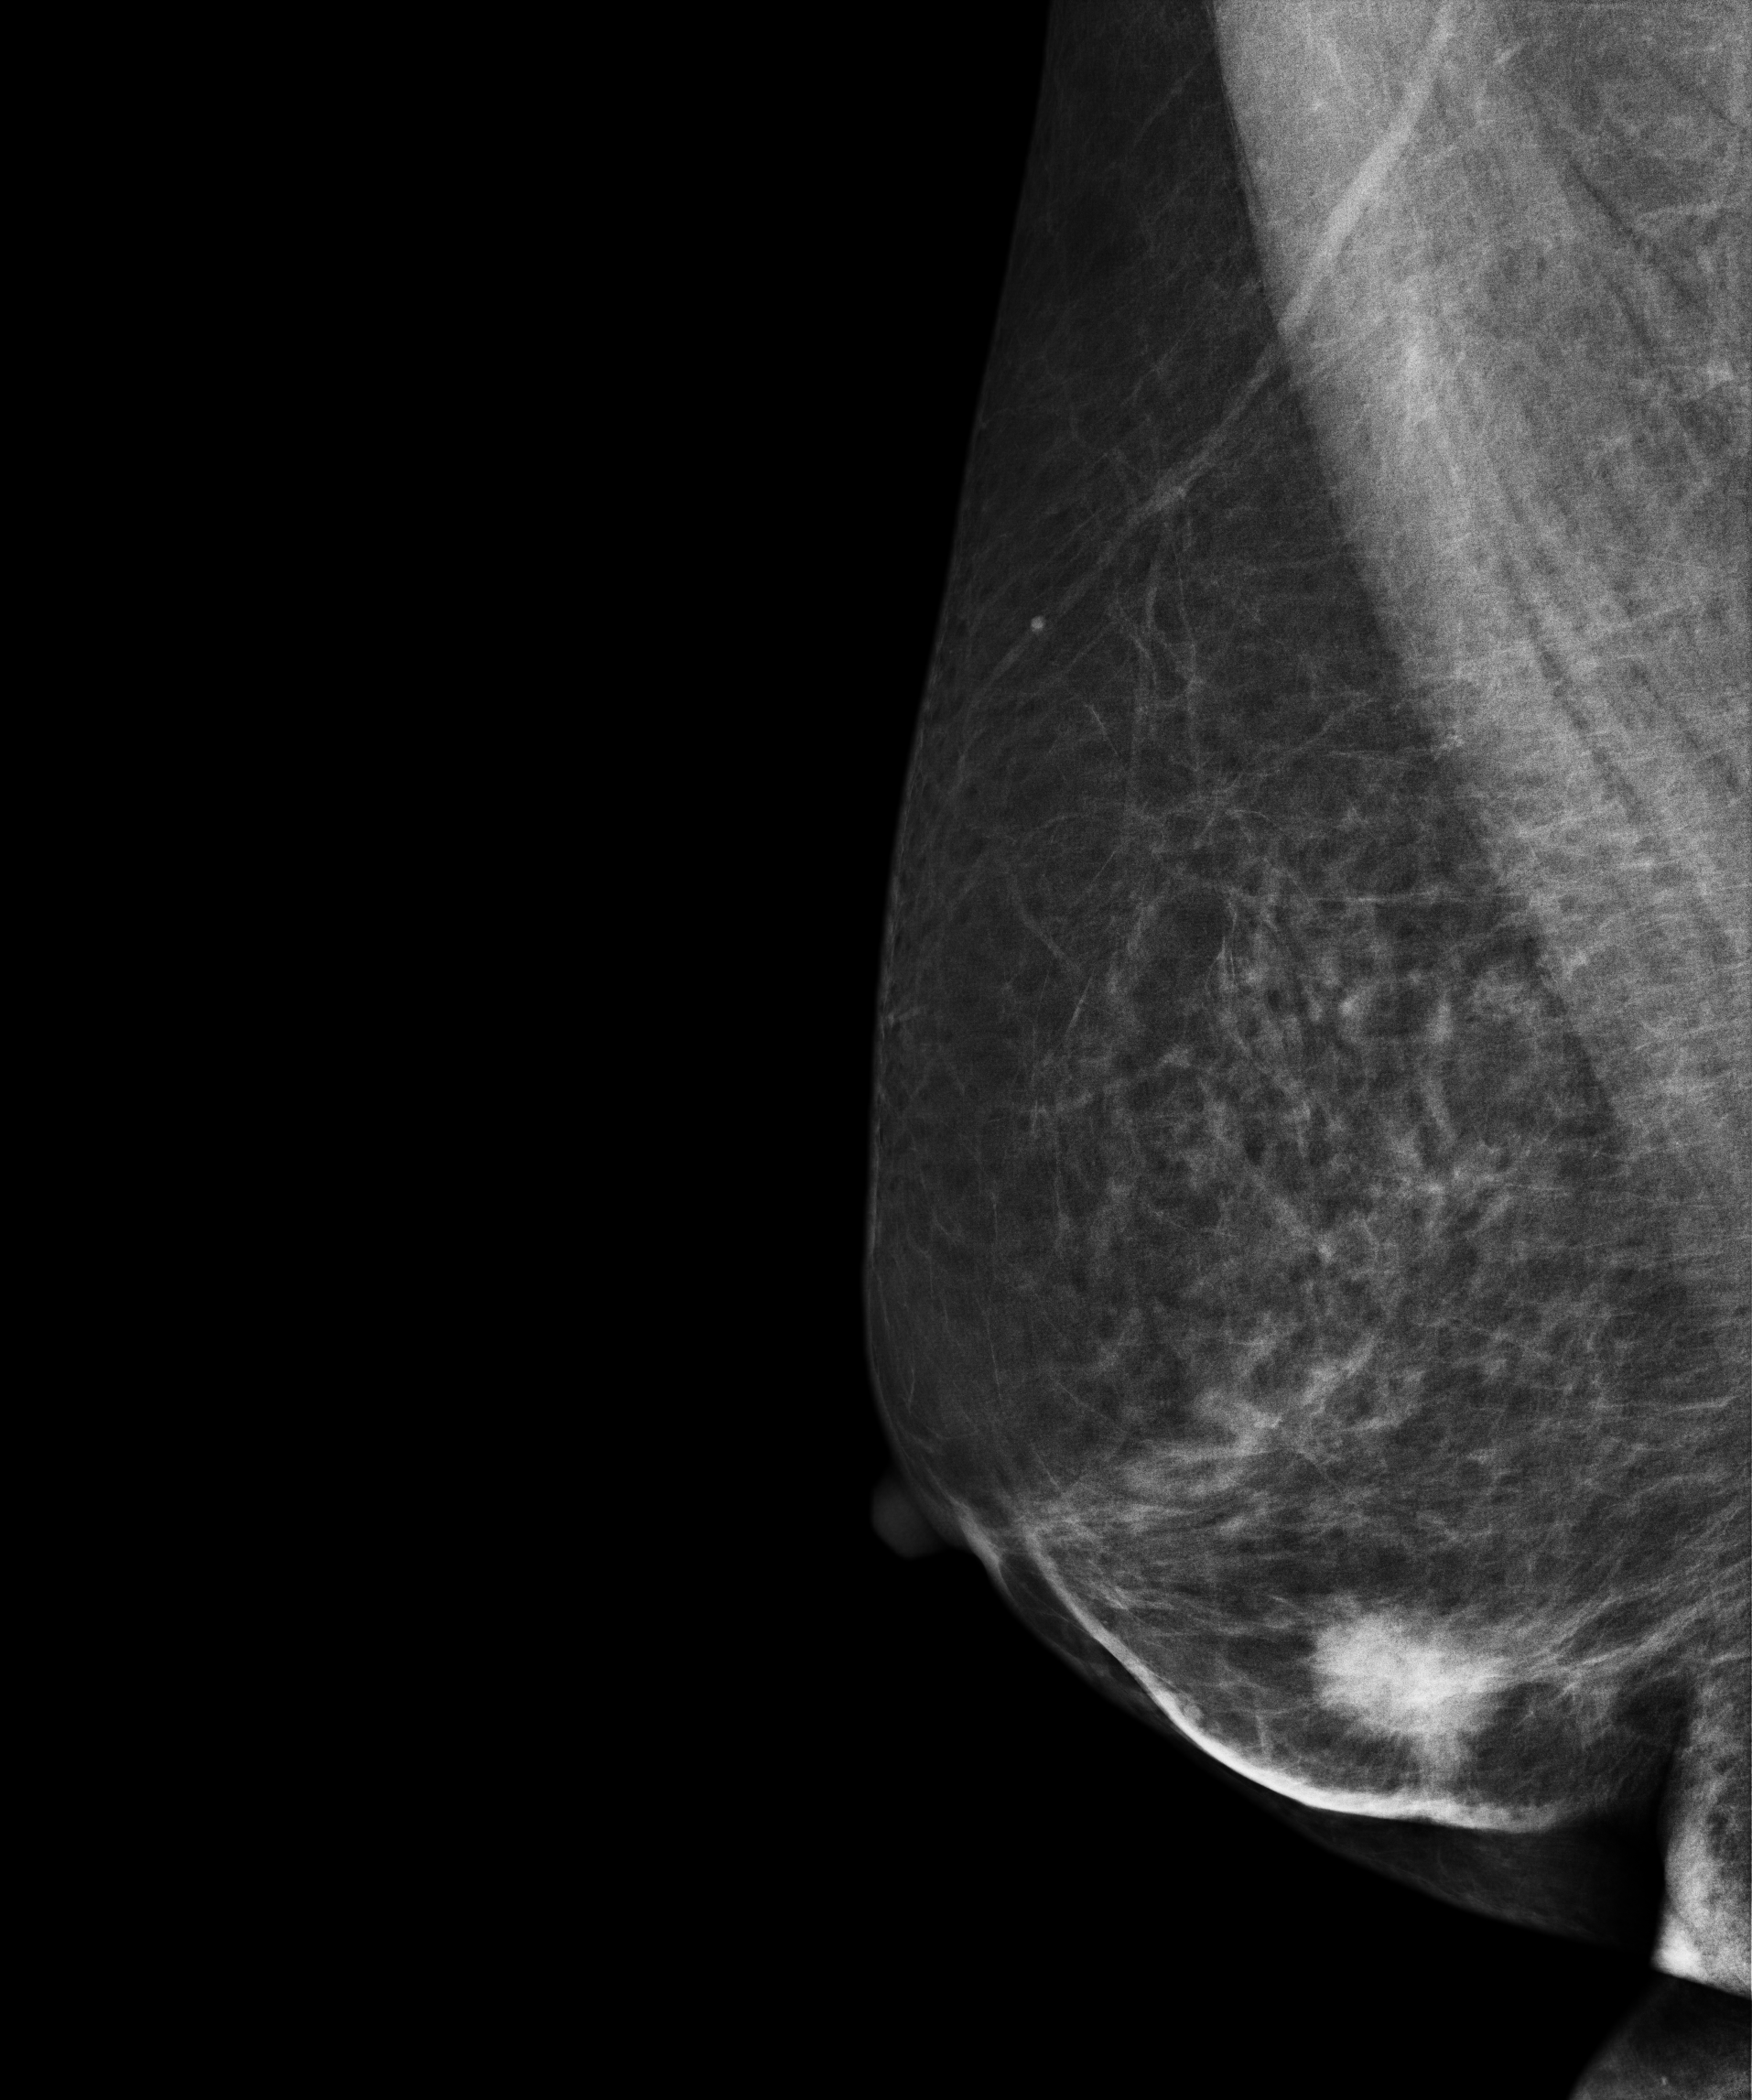
Digital mammography. Right breast, MLO projection. 61-year-old patient.
This breast has a mass, pathology-confirmed malignant. Molecular subtype: luminal B.